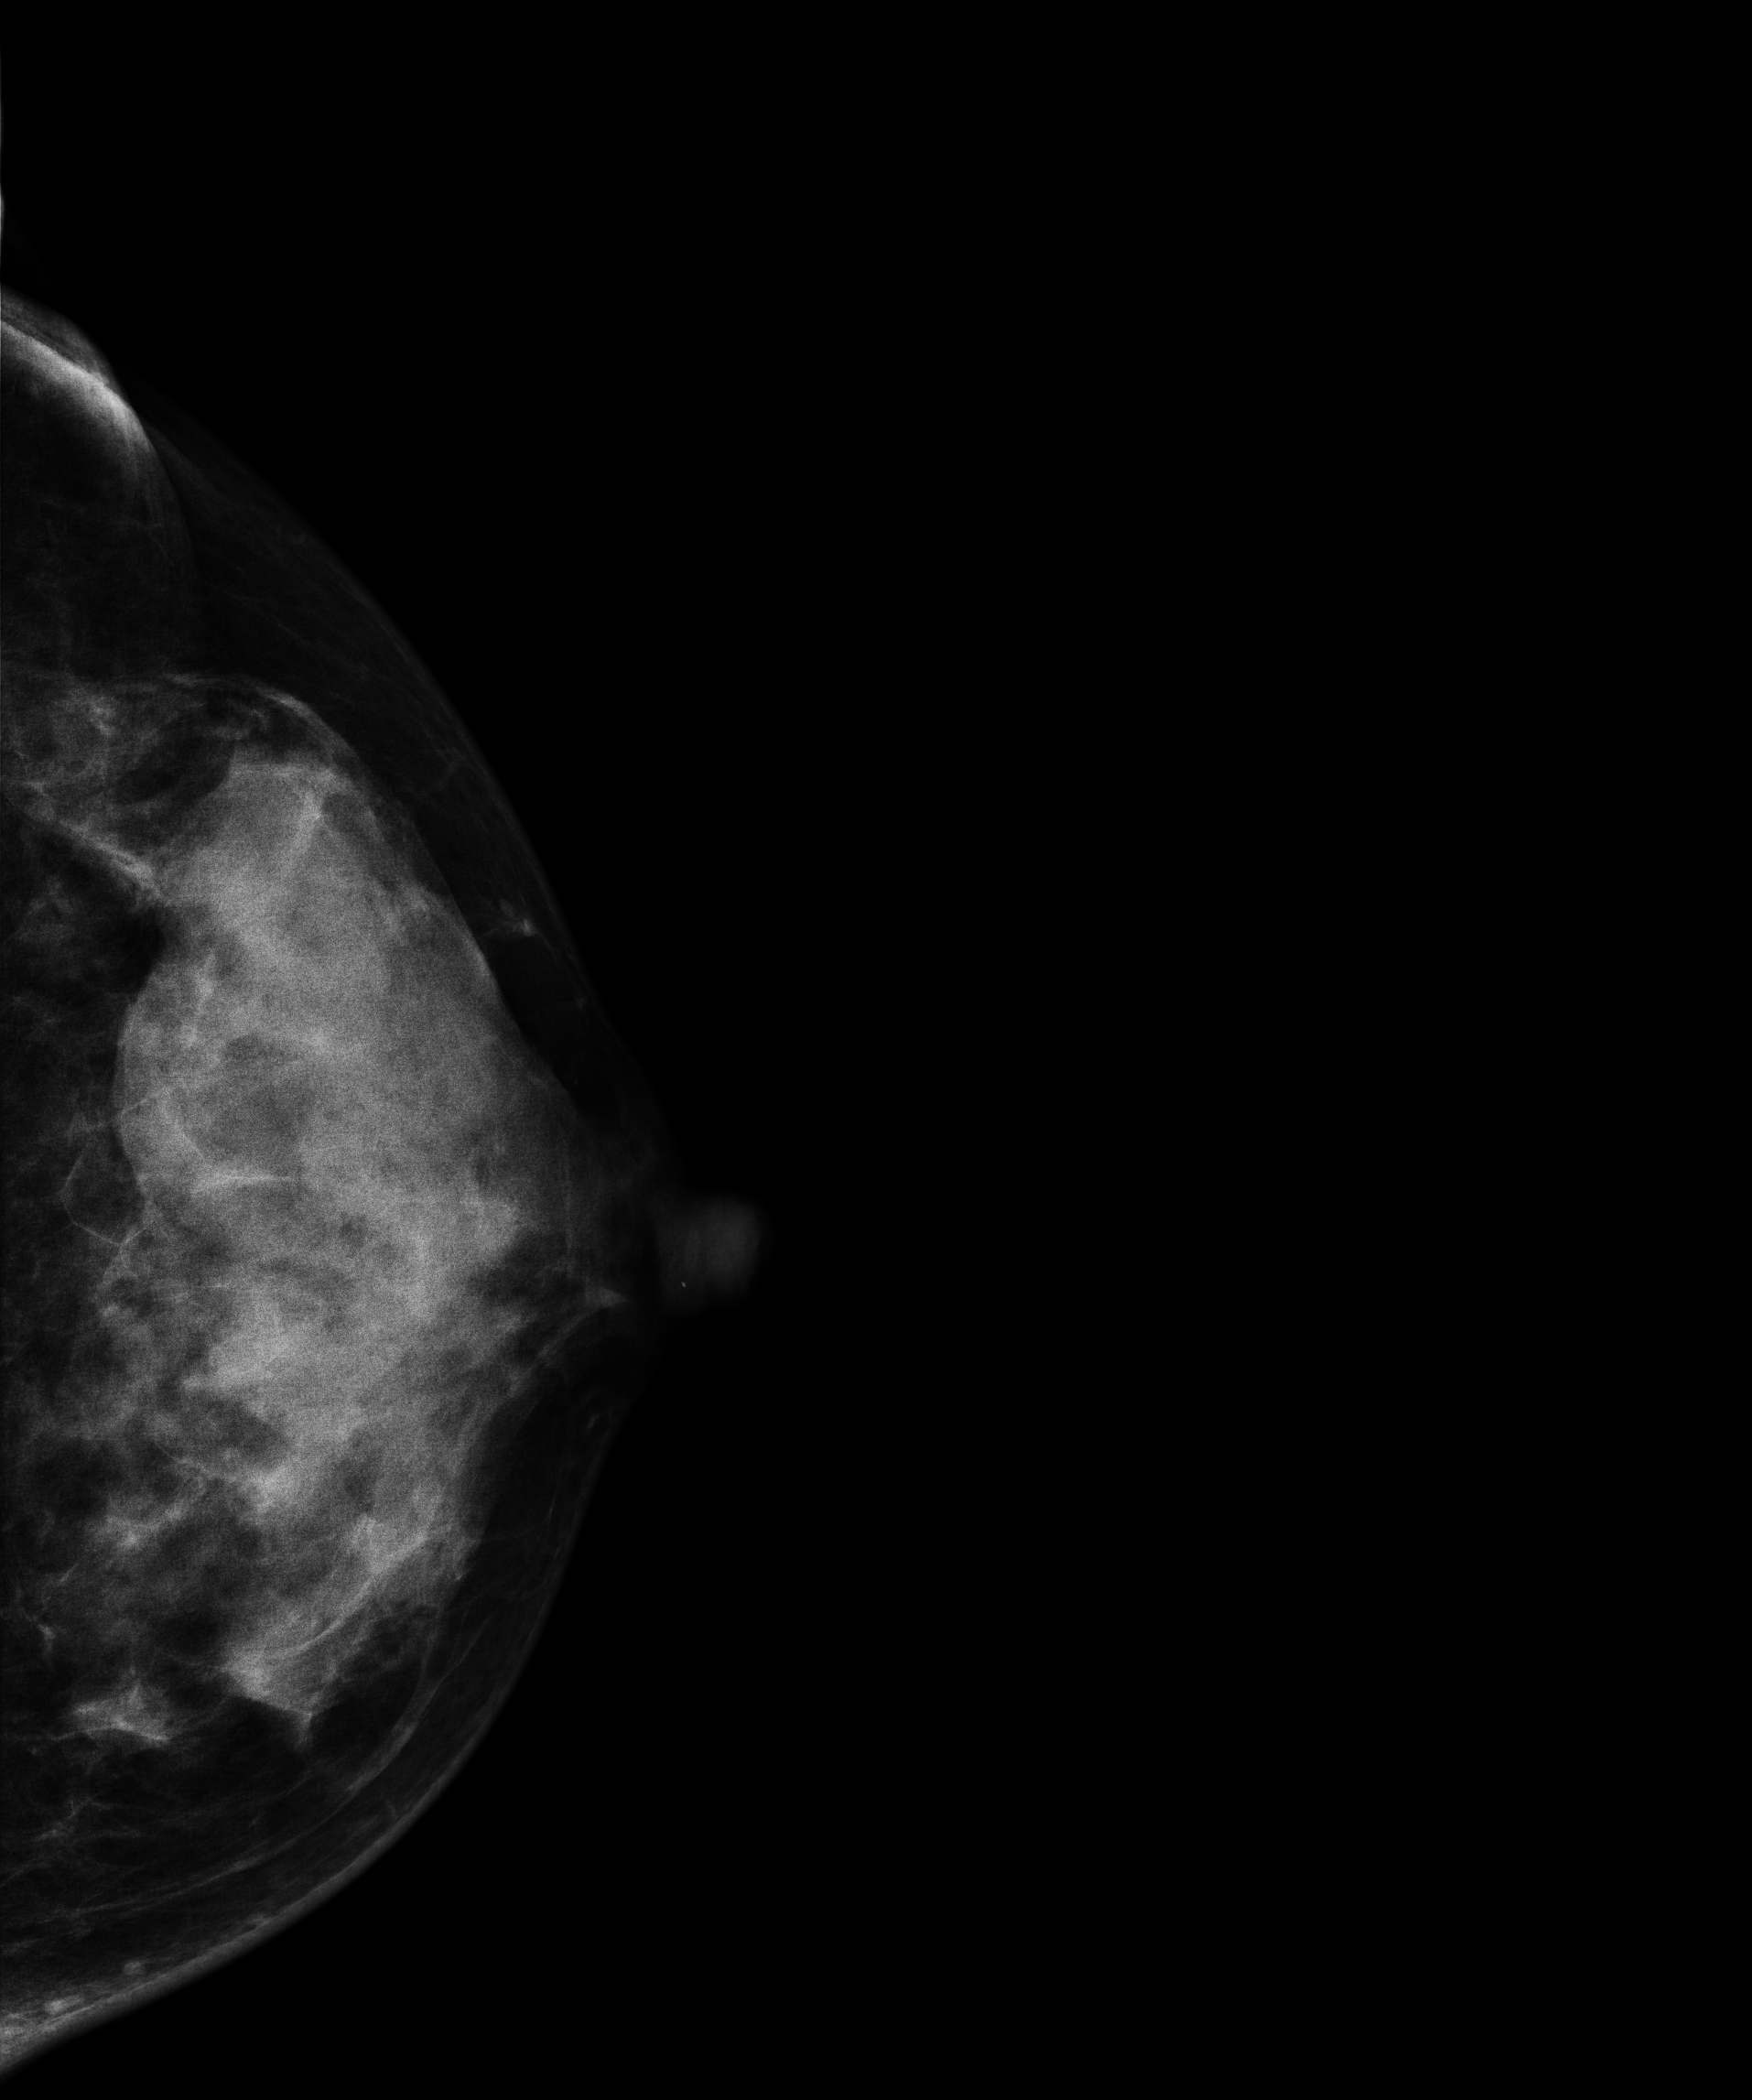
Digital mammography. Left breast, CC projection. Patient age 44.
Contralateral breast — no documented abnormality on this side.